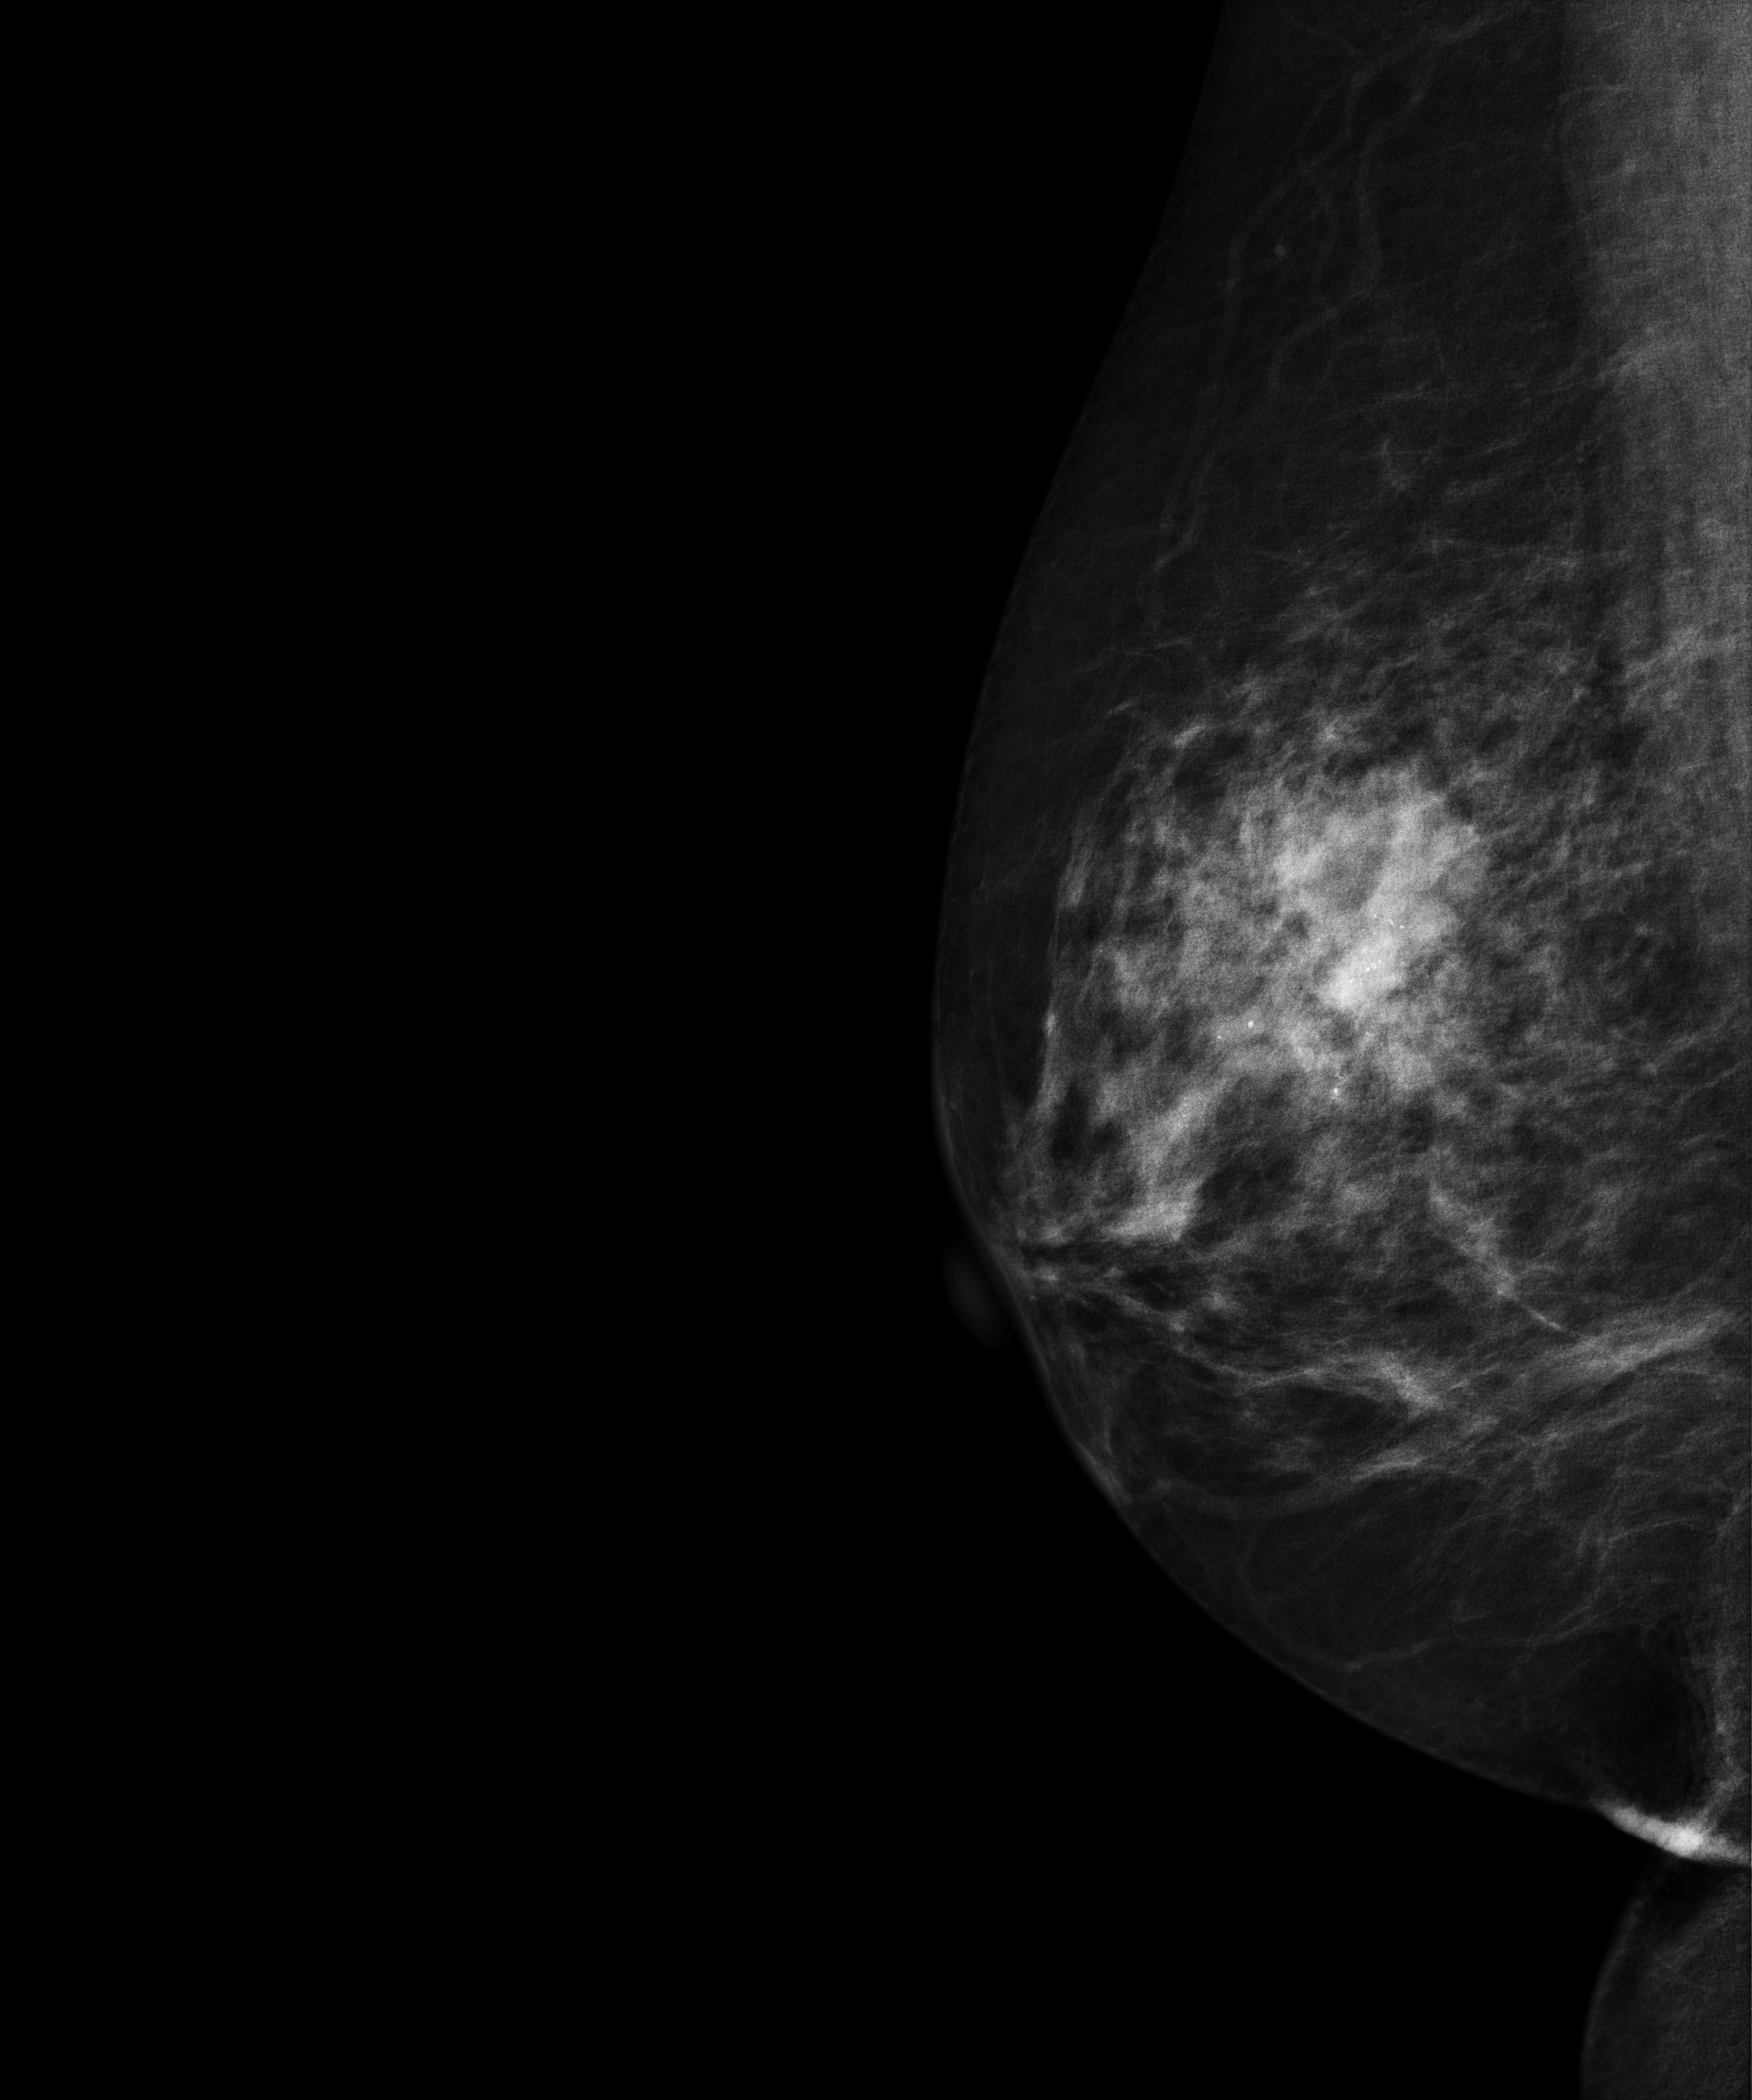
Right-breast mammogram, MLO. 61 y/o patient.
This breast has a mass and calcifications, biopsy-proven malignant. Molecular subtype: HER2-enriched.